Mammogram — left CC. Patient age 47.
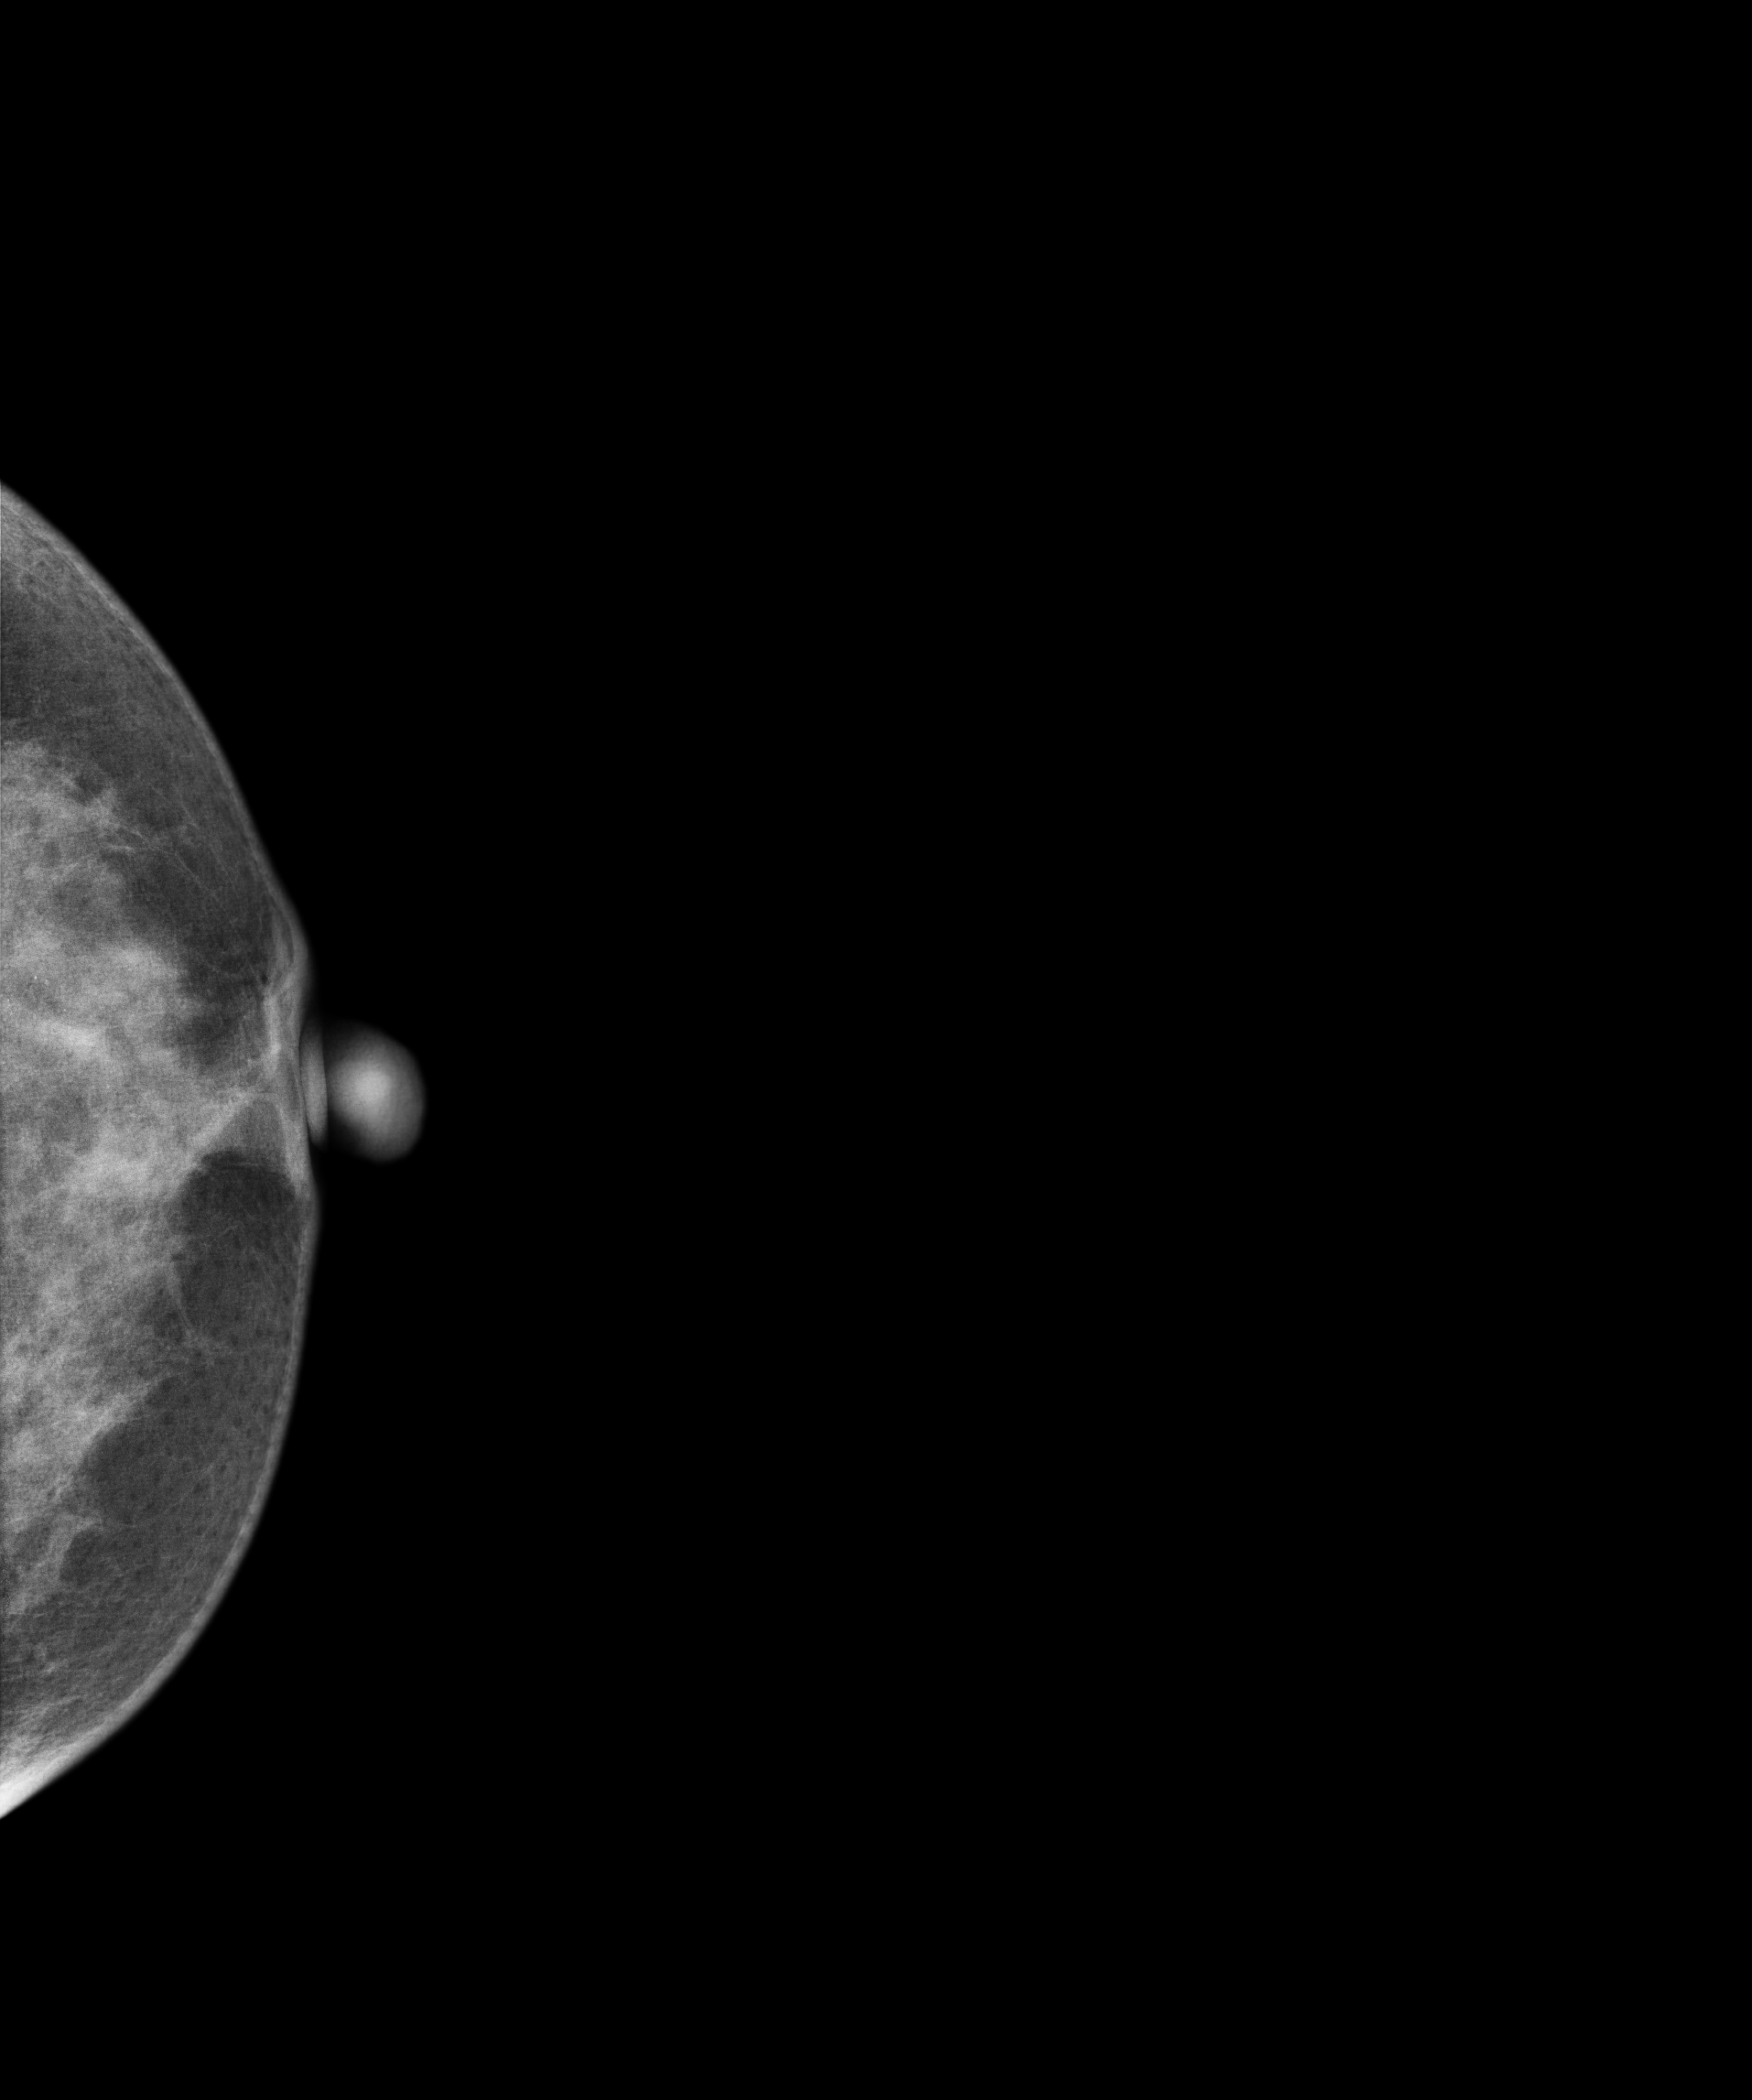
This breast has a mass and calcifications, pathology-confirmed benign.